Right-breast mammogram, CC. 39 y/o patient.
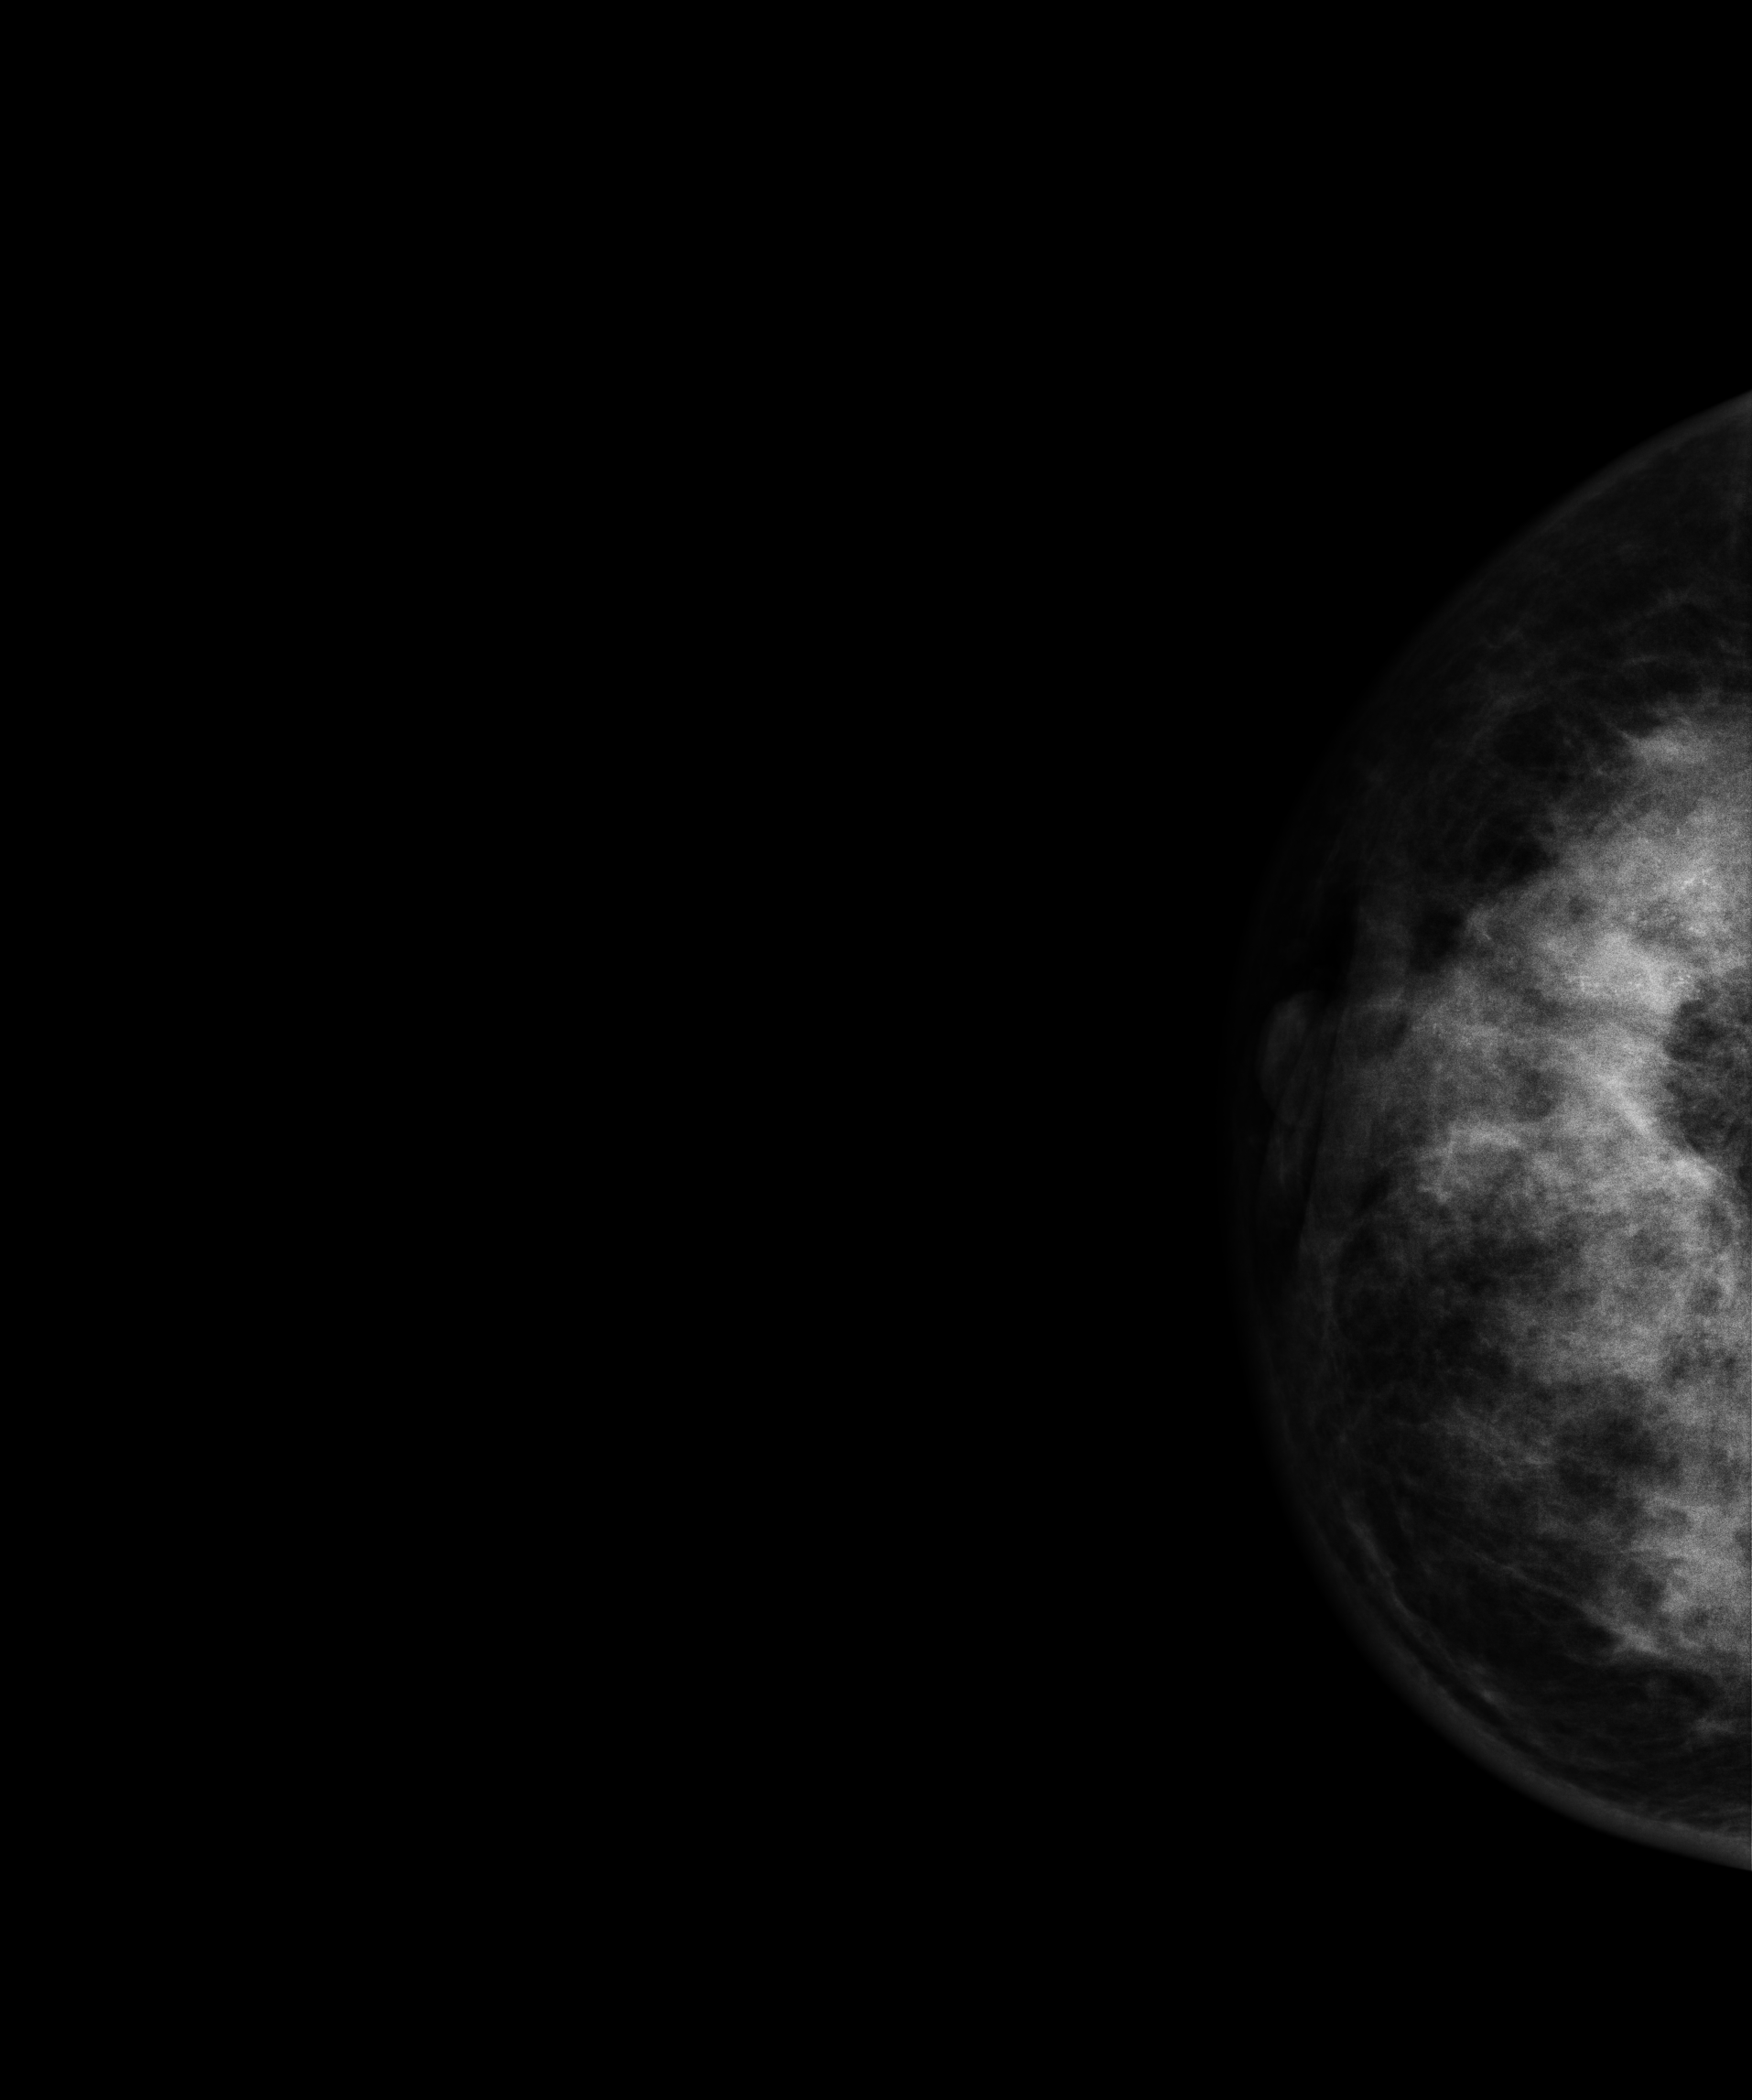
This breast has calcifications, pathology-confirmed malignant.